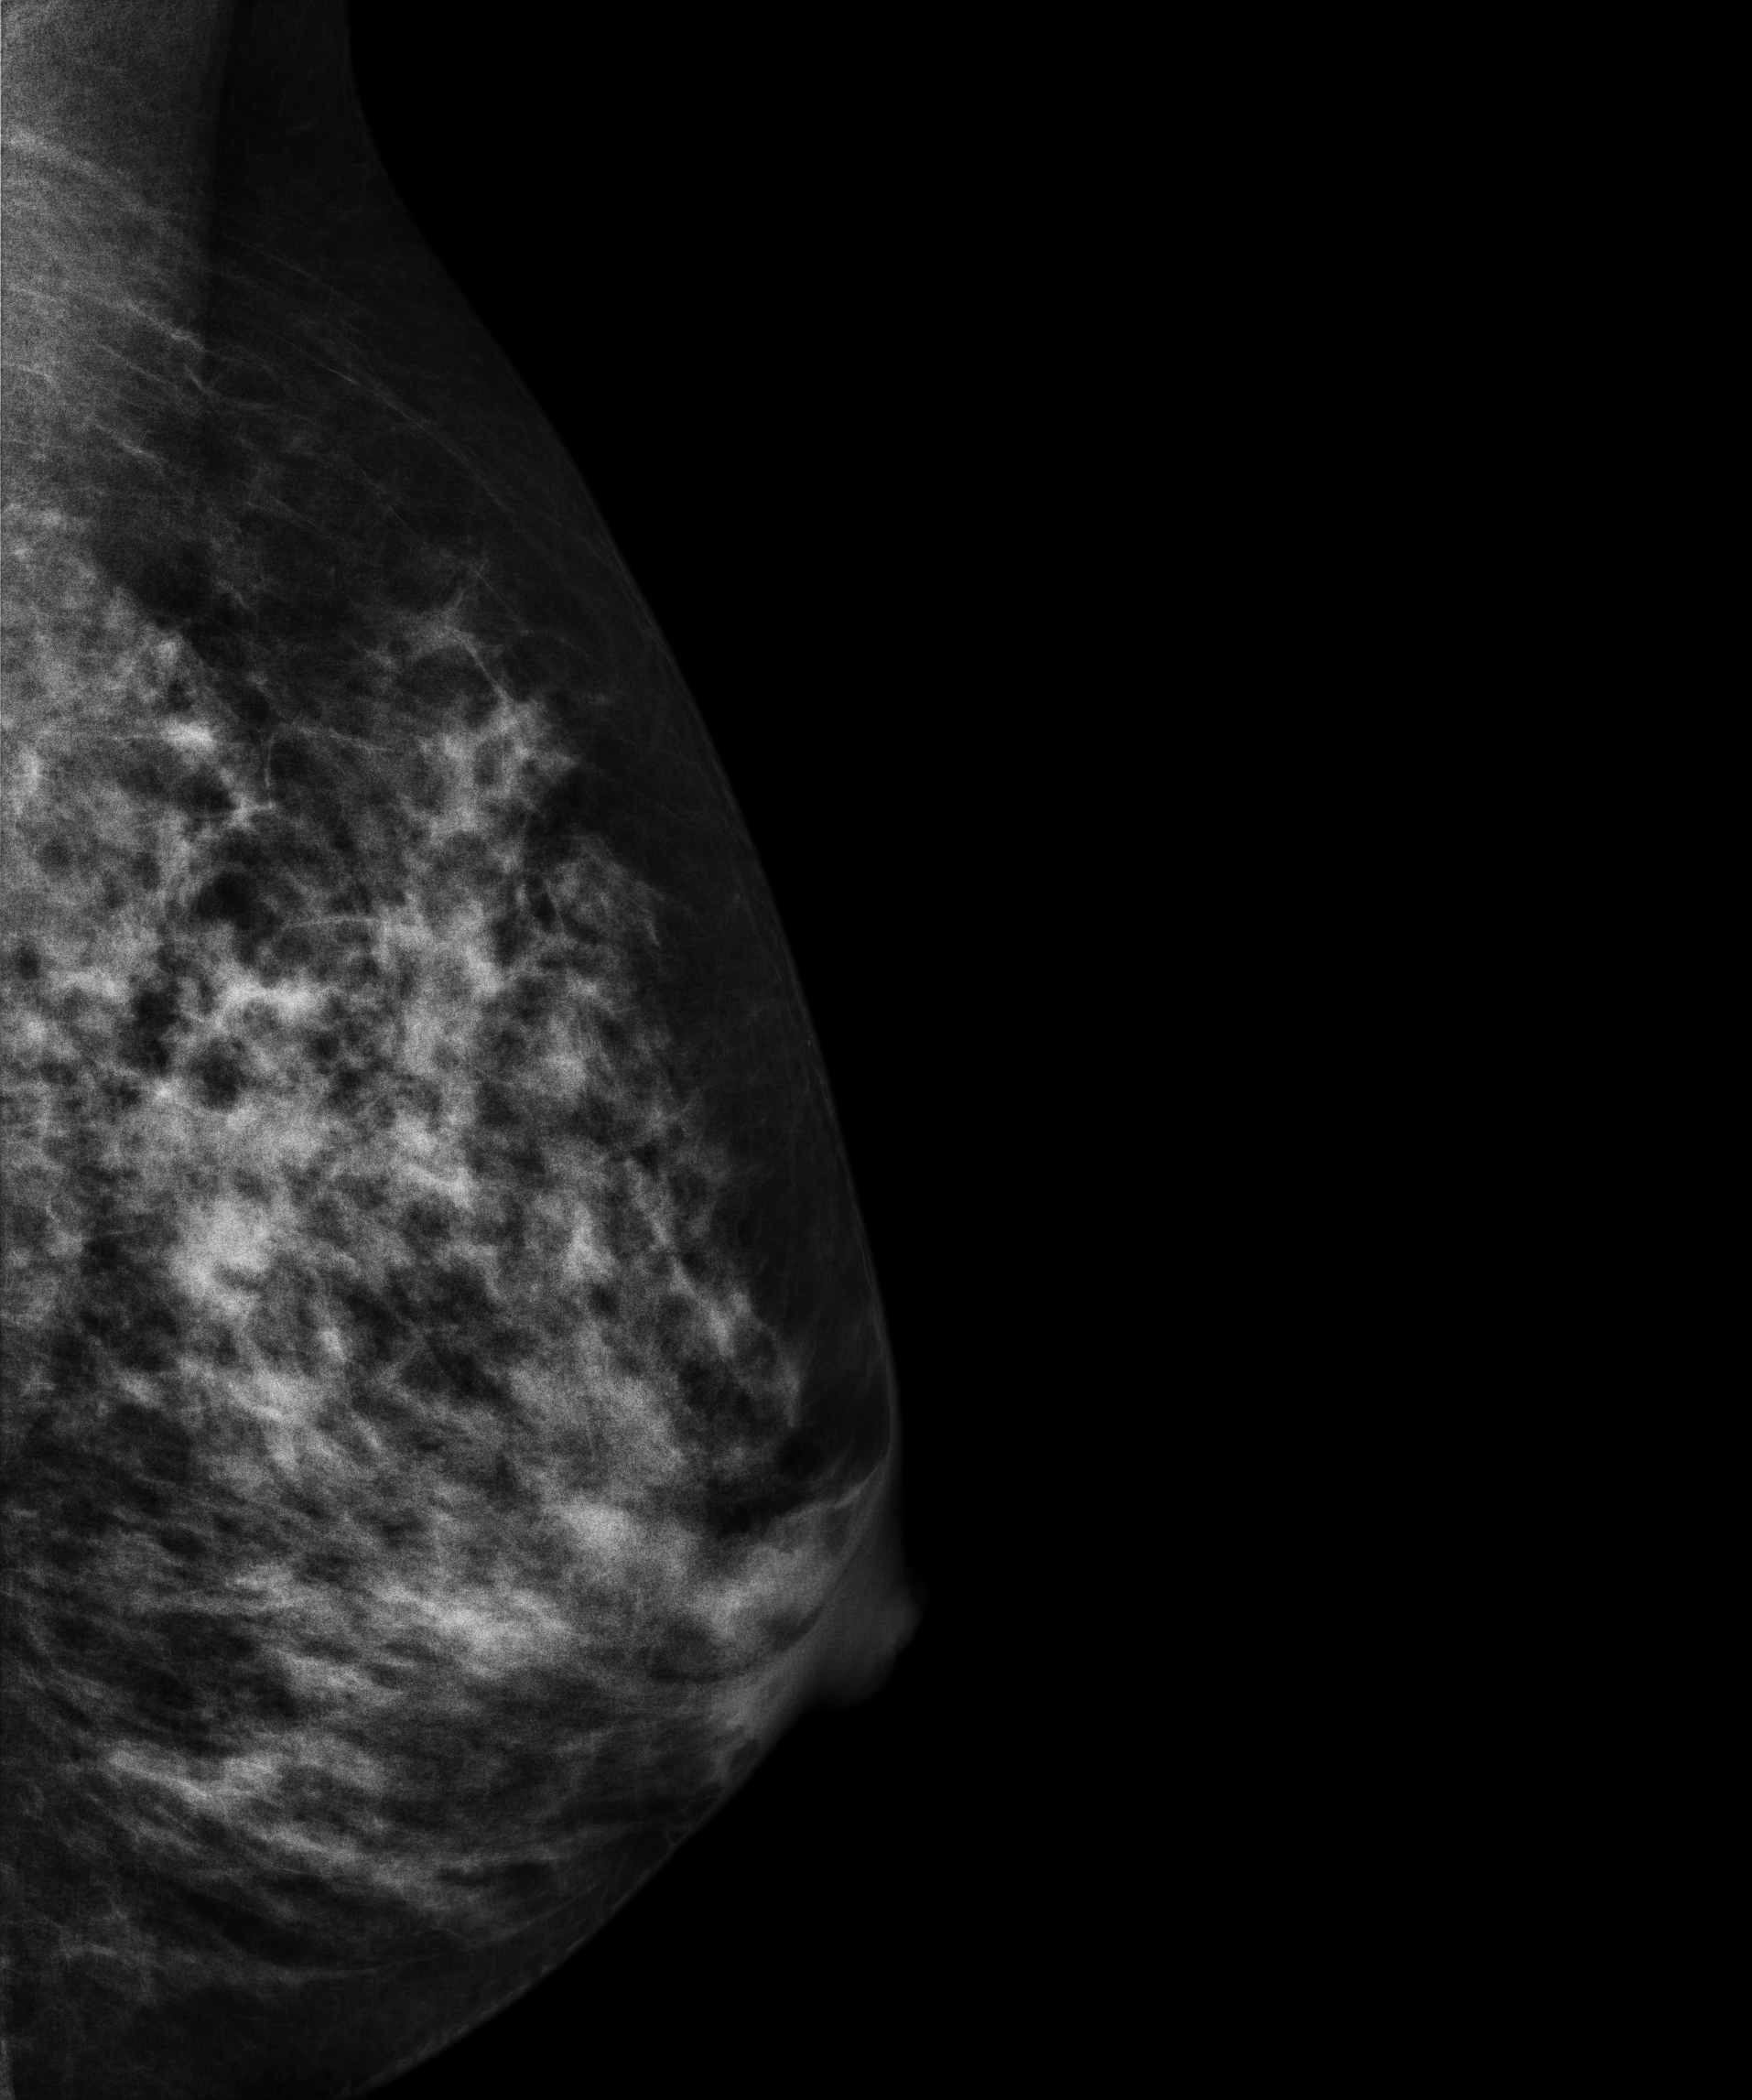
Mammogram, left breast, MLO view. 46 y/o patient.
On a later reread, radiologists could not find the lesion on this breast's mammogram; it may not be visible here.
This breast has a mass, histologically confirmed malignant.